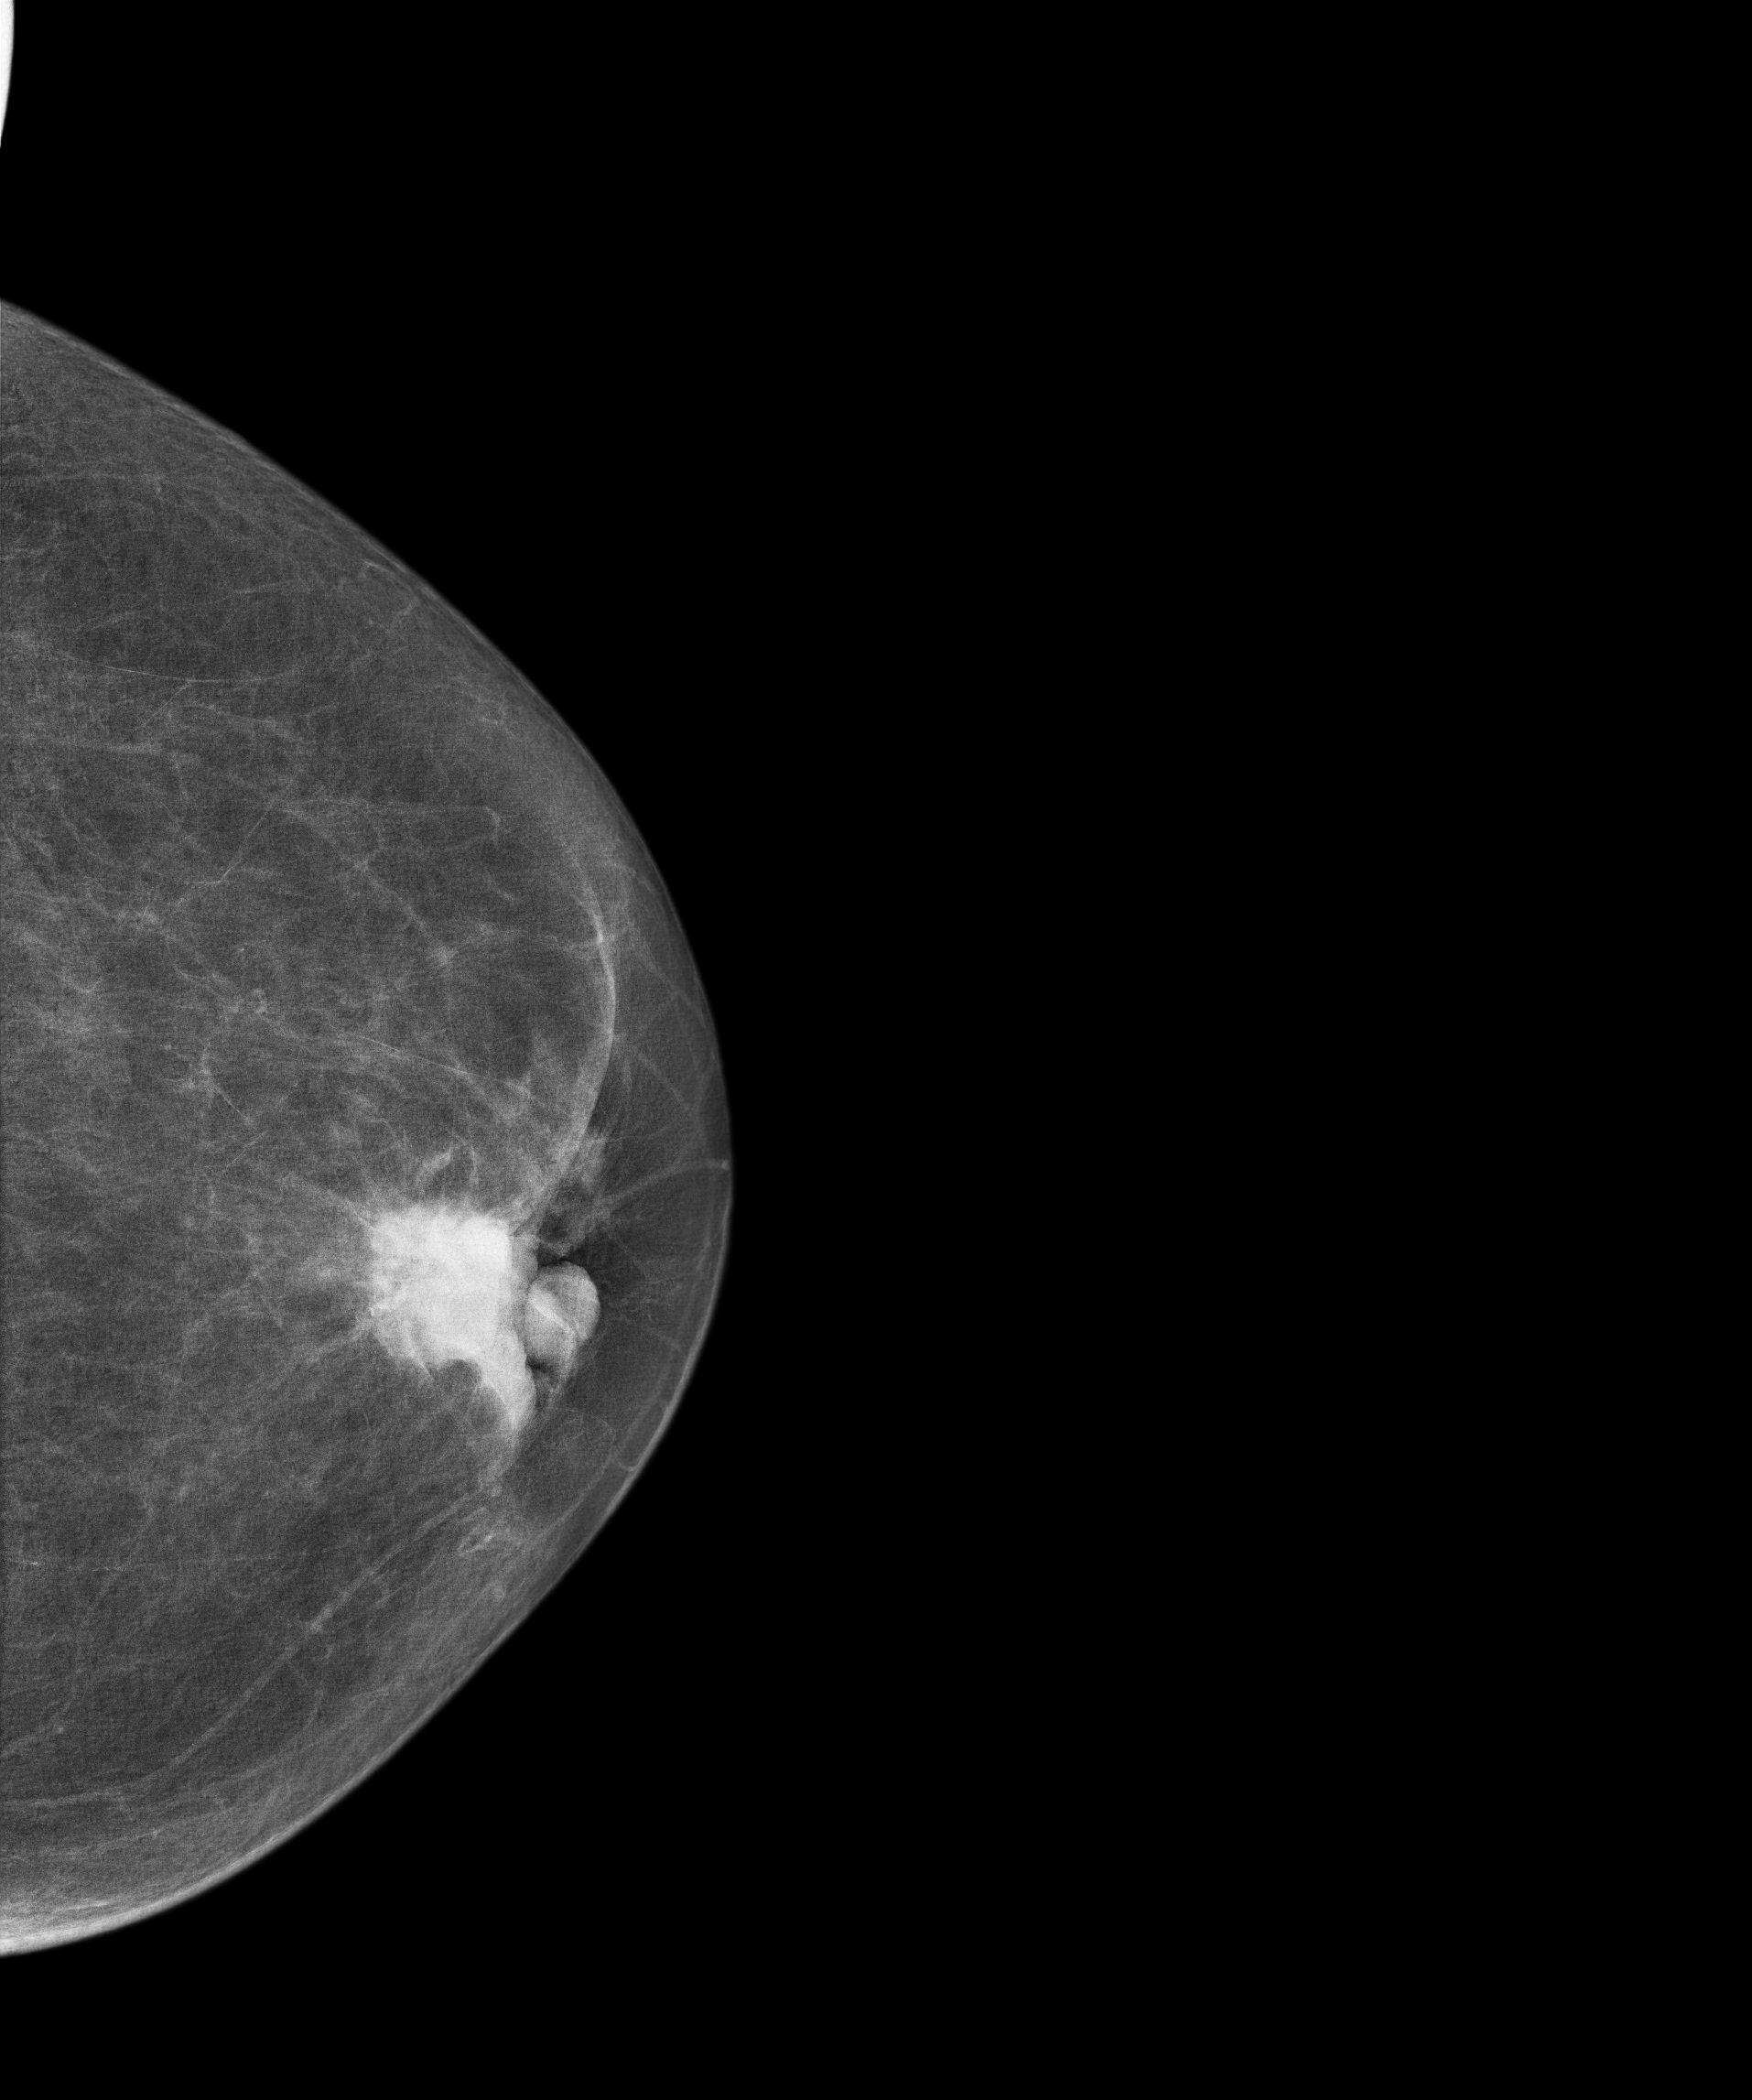
Digital mammography. Left breast, cranio-caudal projection. 73-year-old patient.
This breast has a mass, histologically confirmed malignant. Molecular subtype: luminal B.